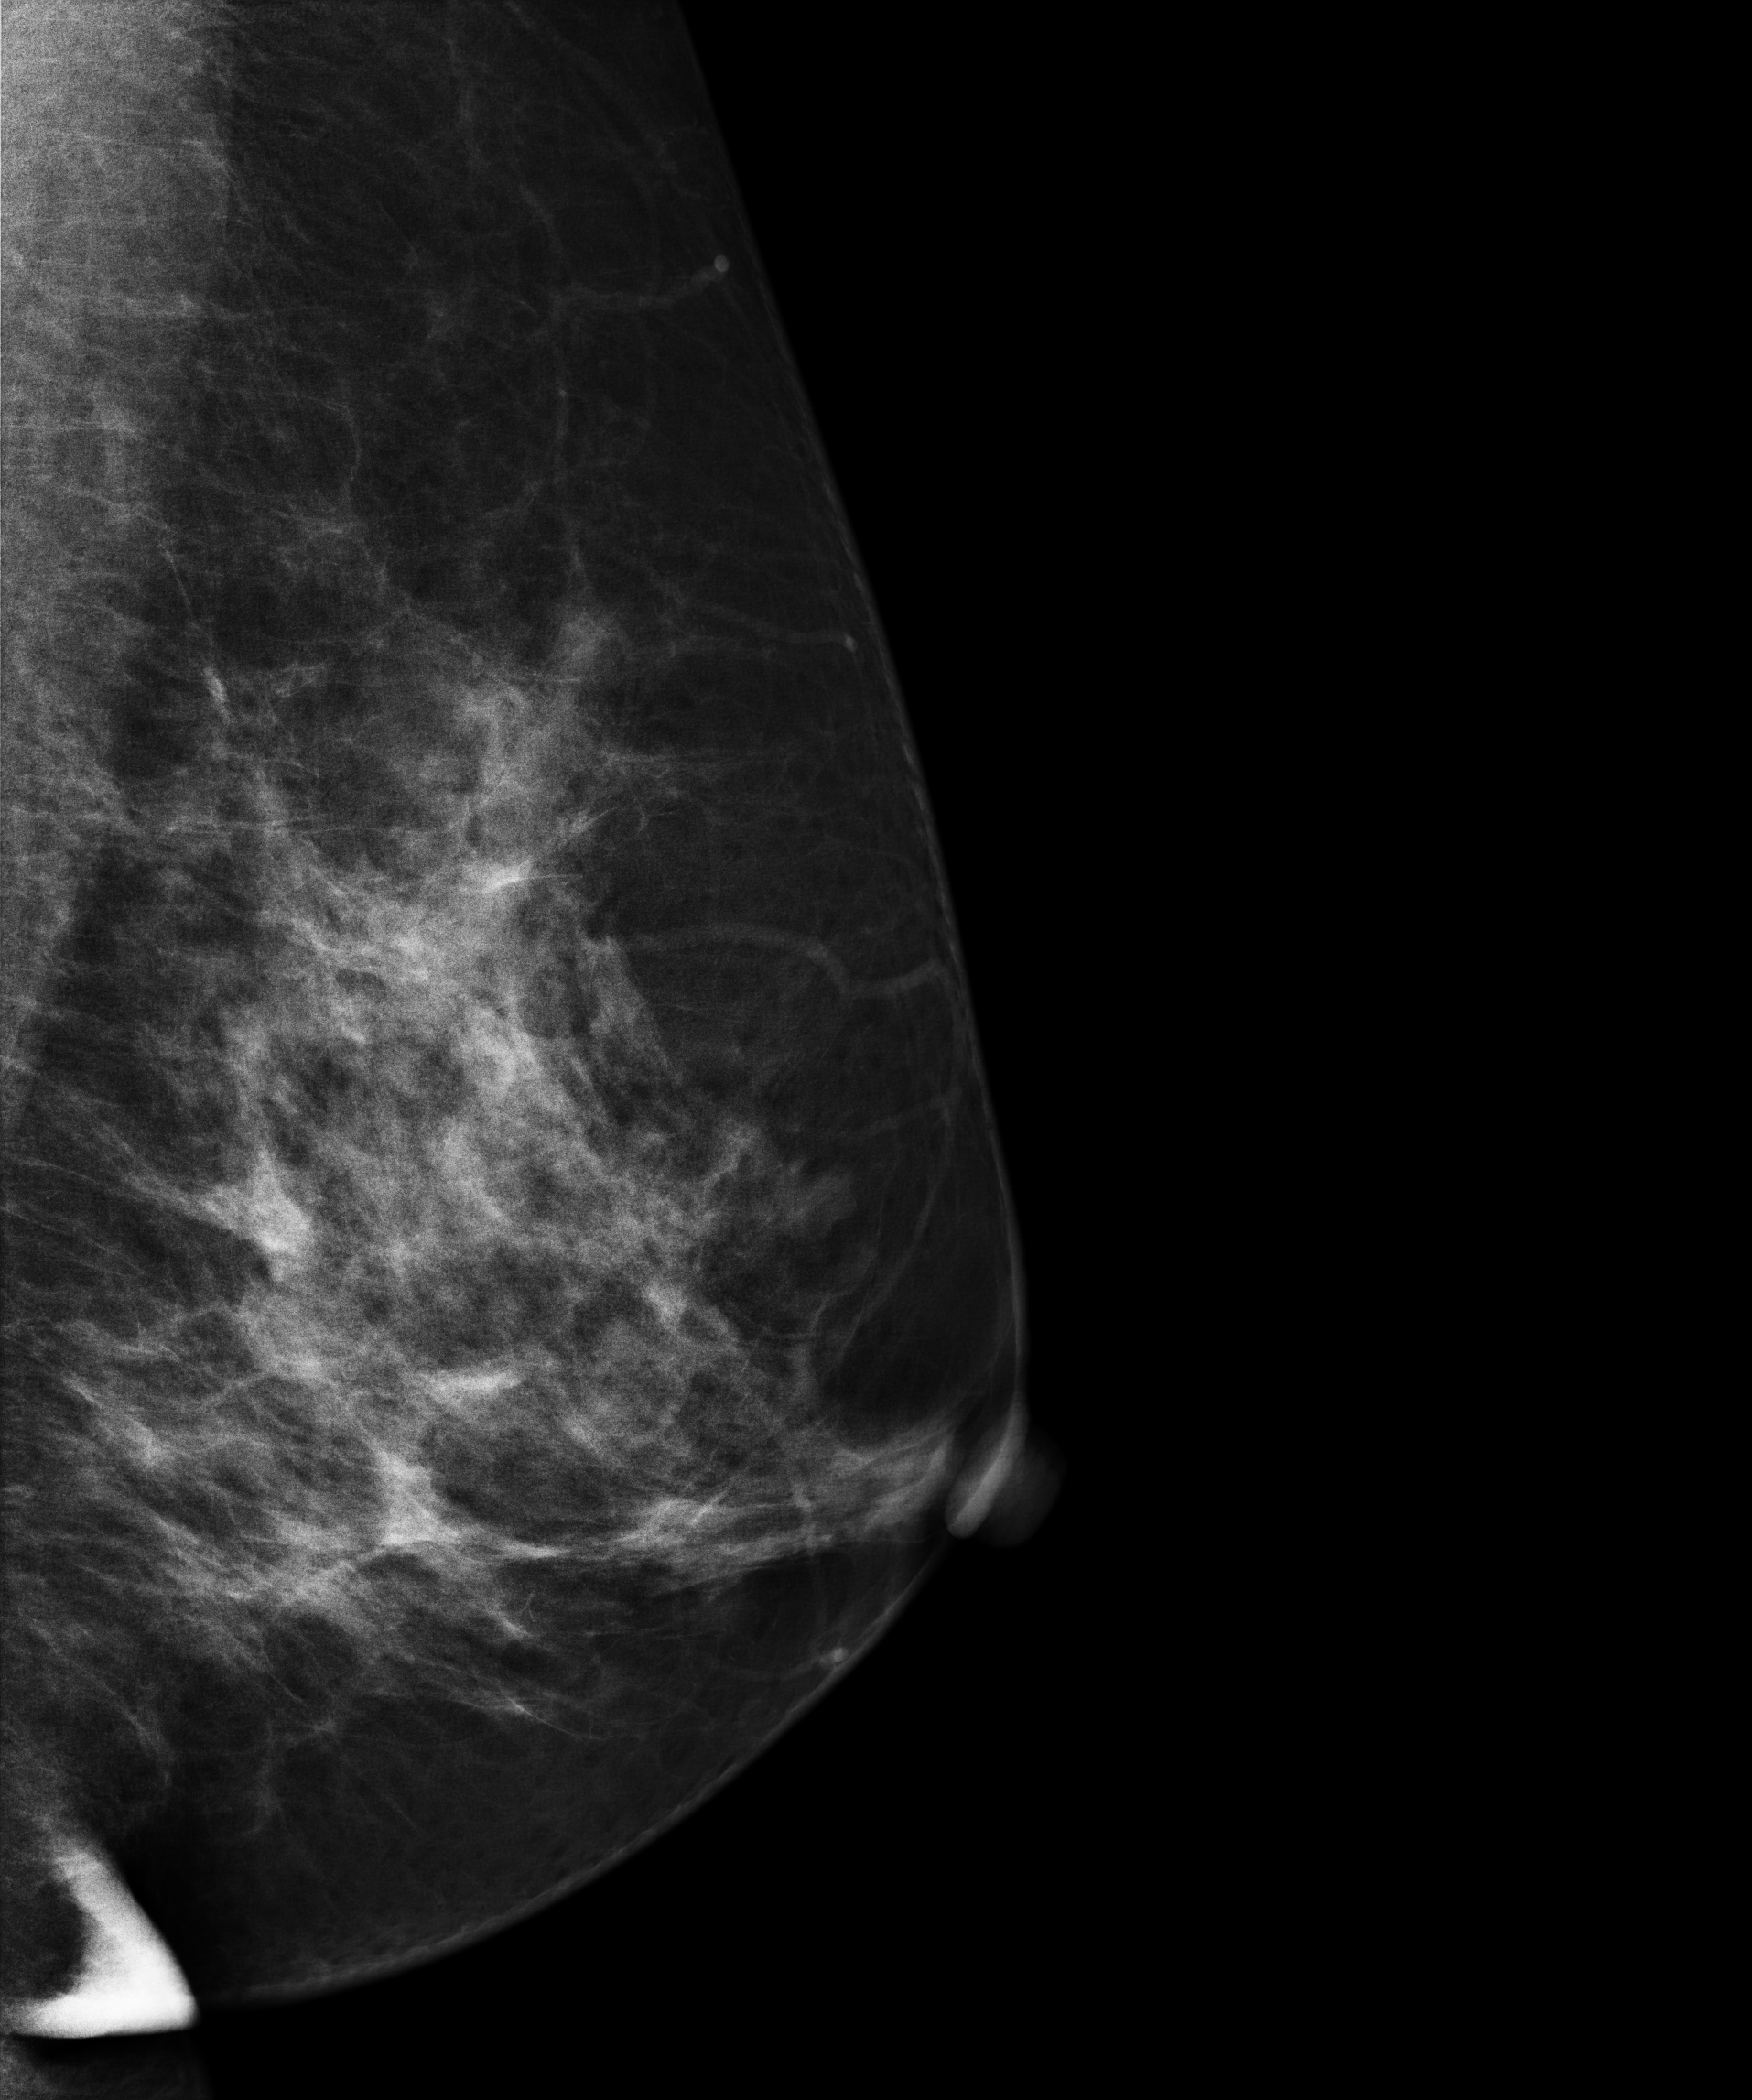
Mammogram, left breast, medio-lateral oblique view. 49 y/o patient.
Contralateral breast — no documented abnormality on this side.